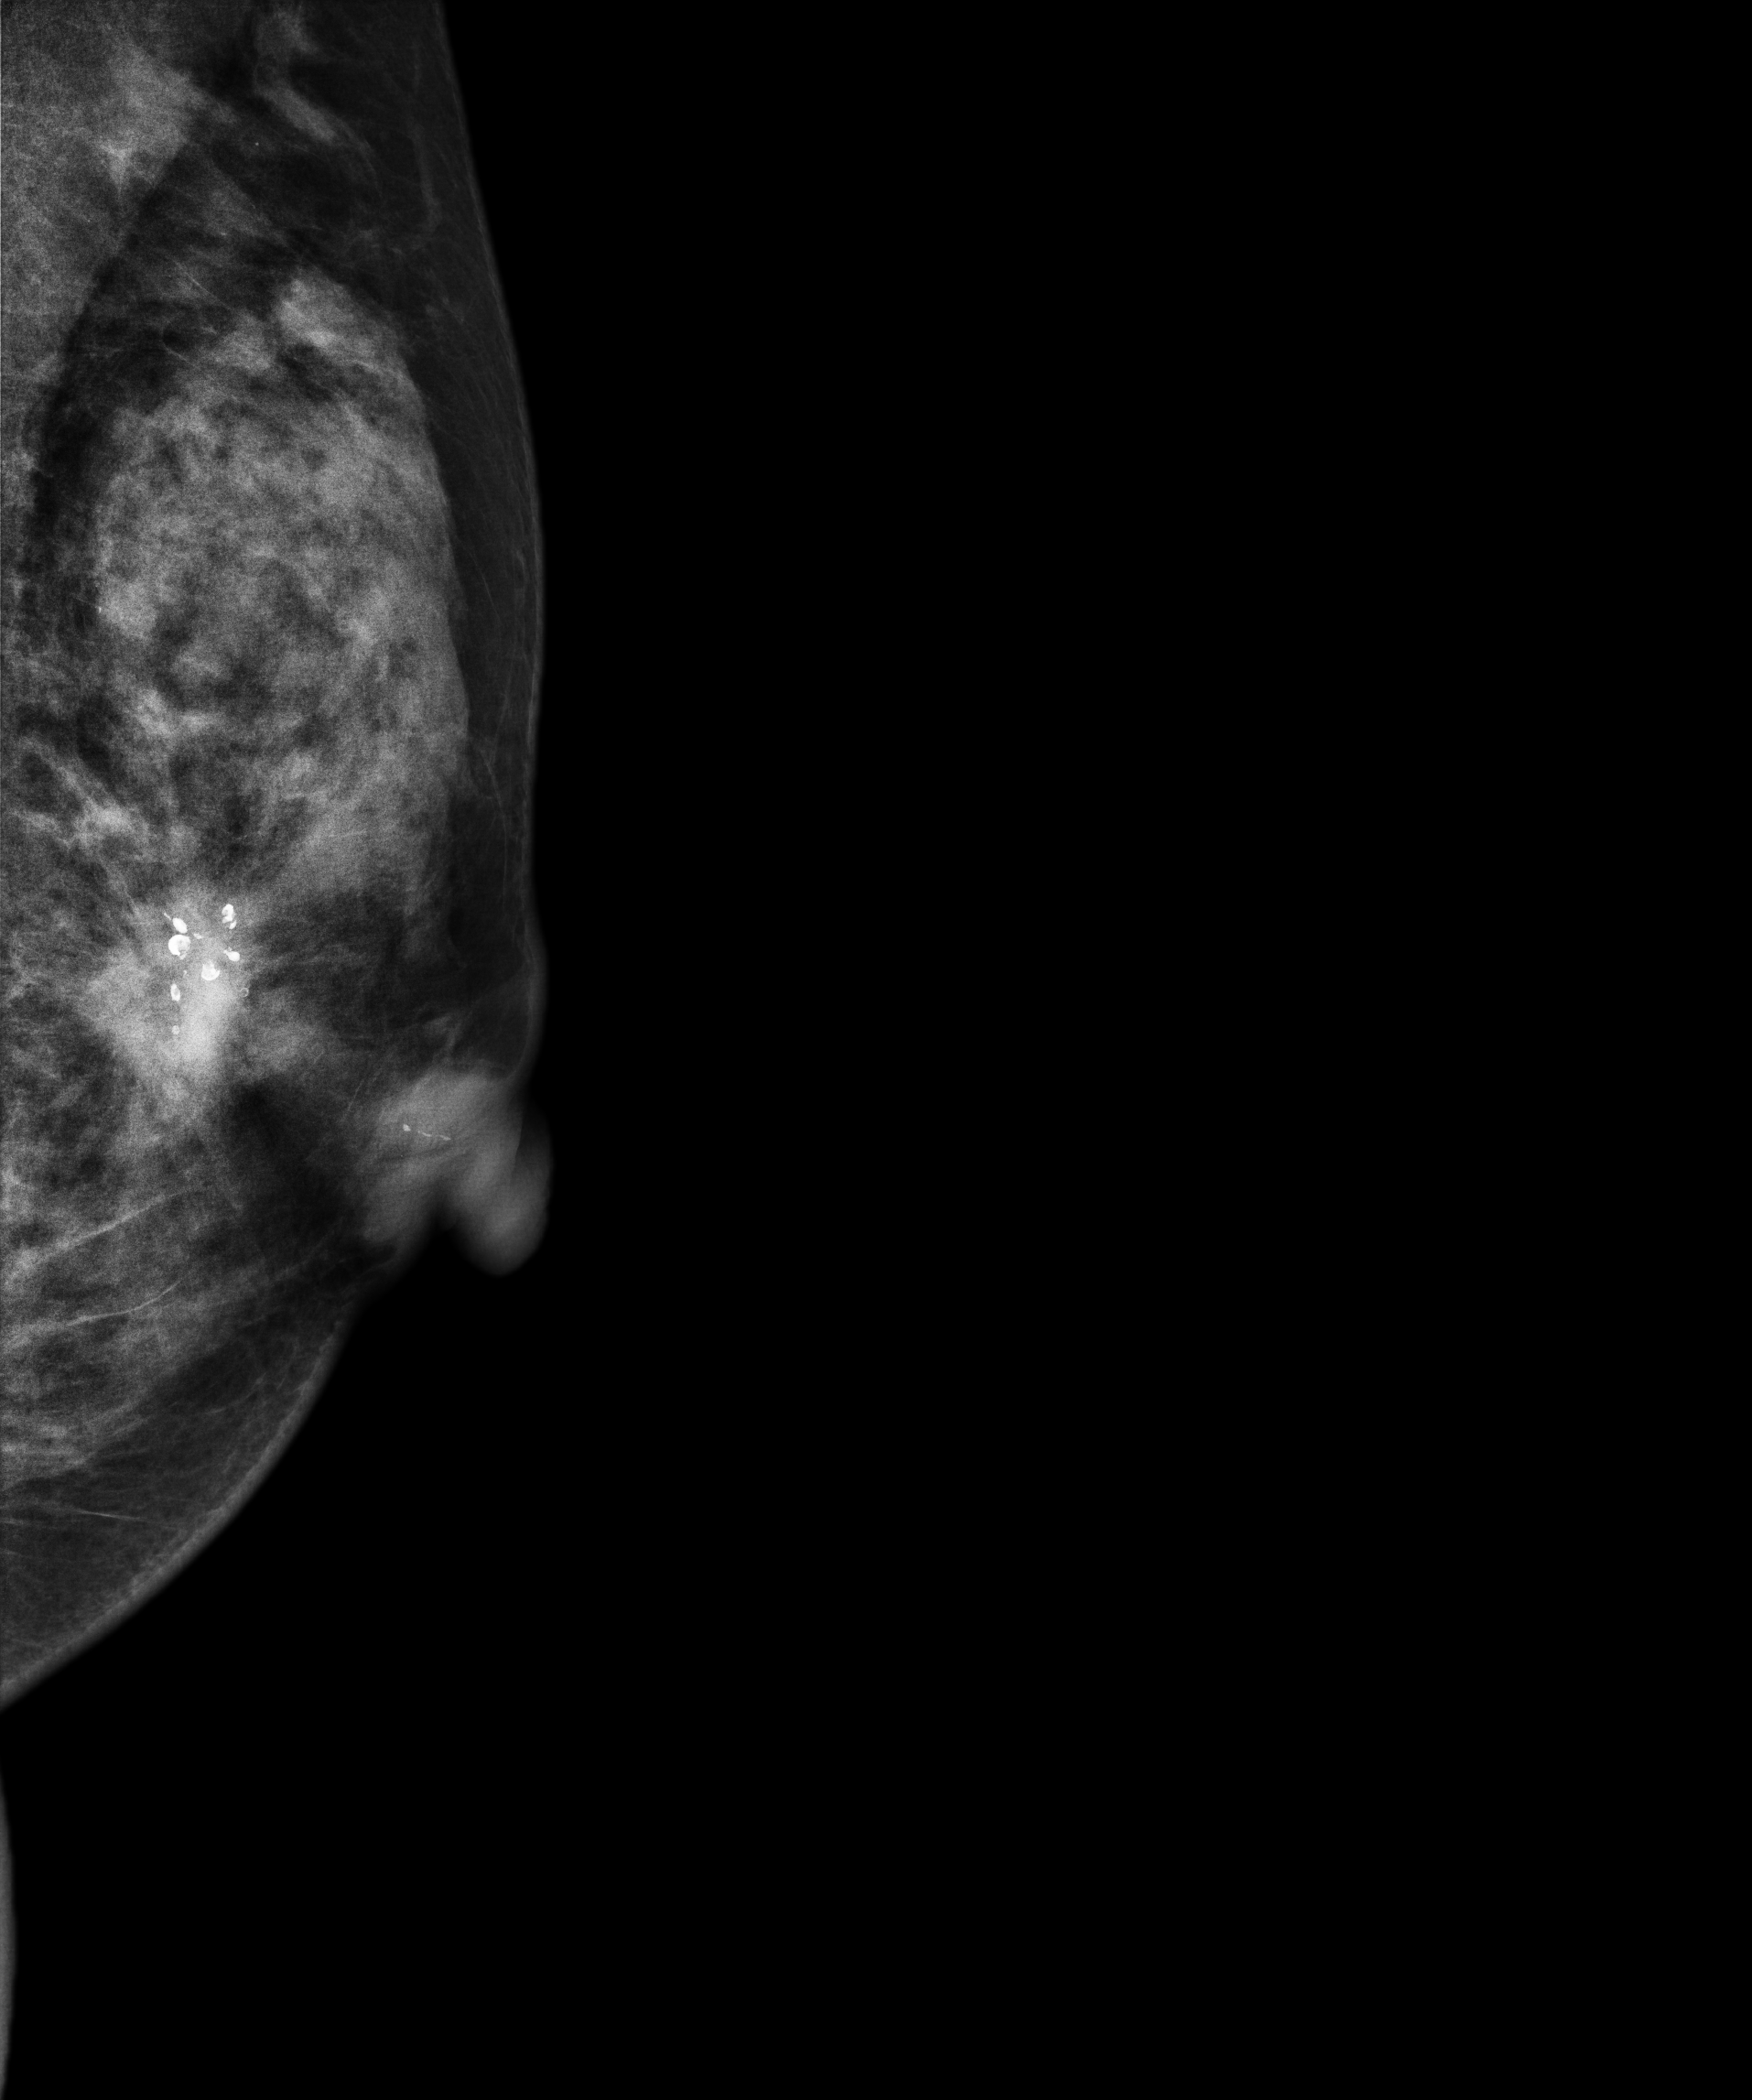
Digital mammography. Left breast, medio-lateral oblique projection. 49 y/o patient.
This breast has a mass and calcifications, histologically confirmed malignant.